Digital mammography. Left breast, cranio-caudal projection. 51 y/o patient.
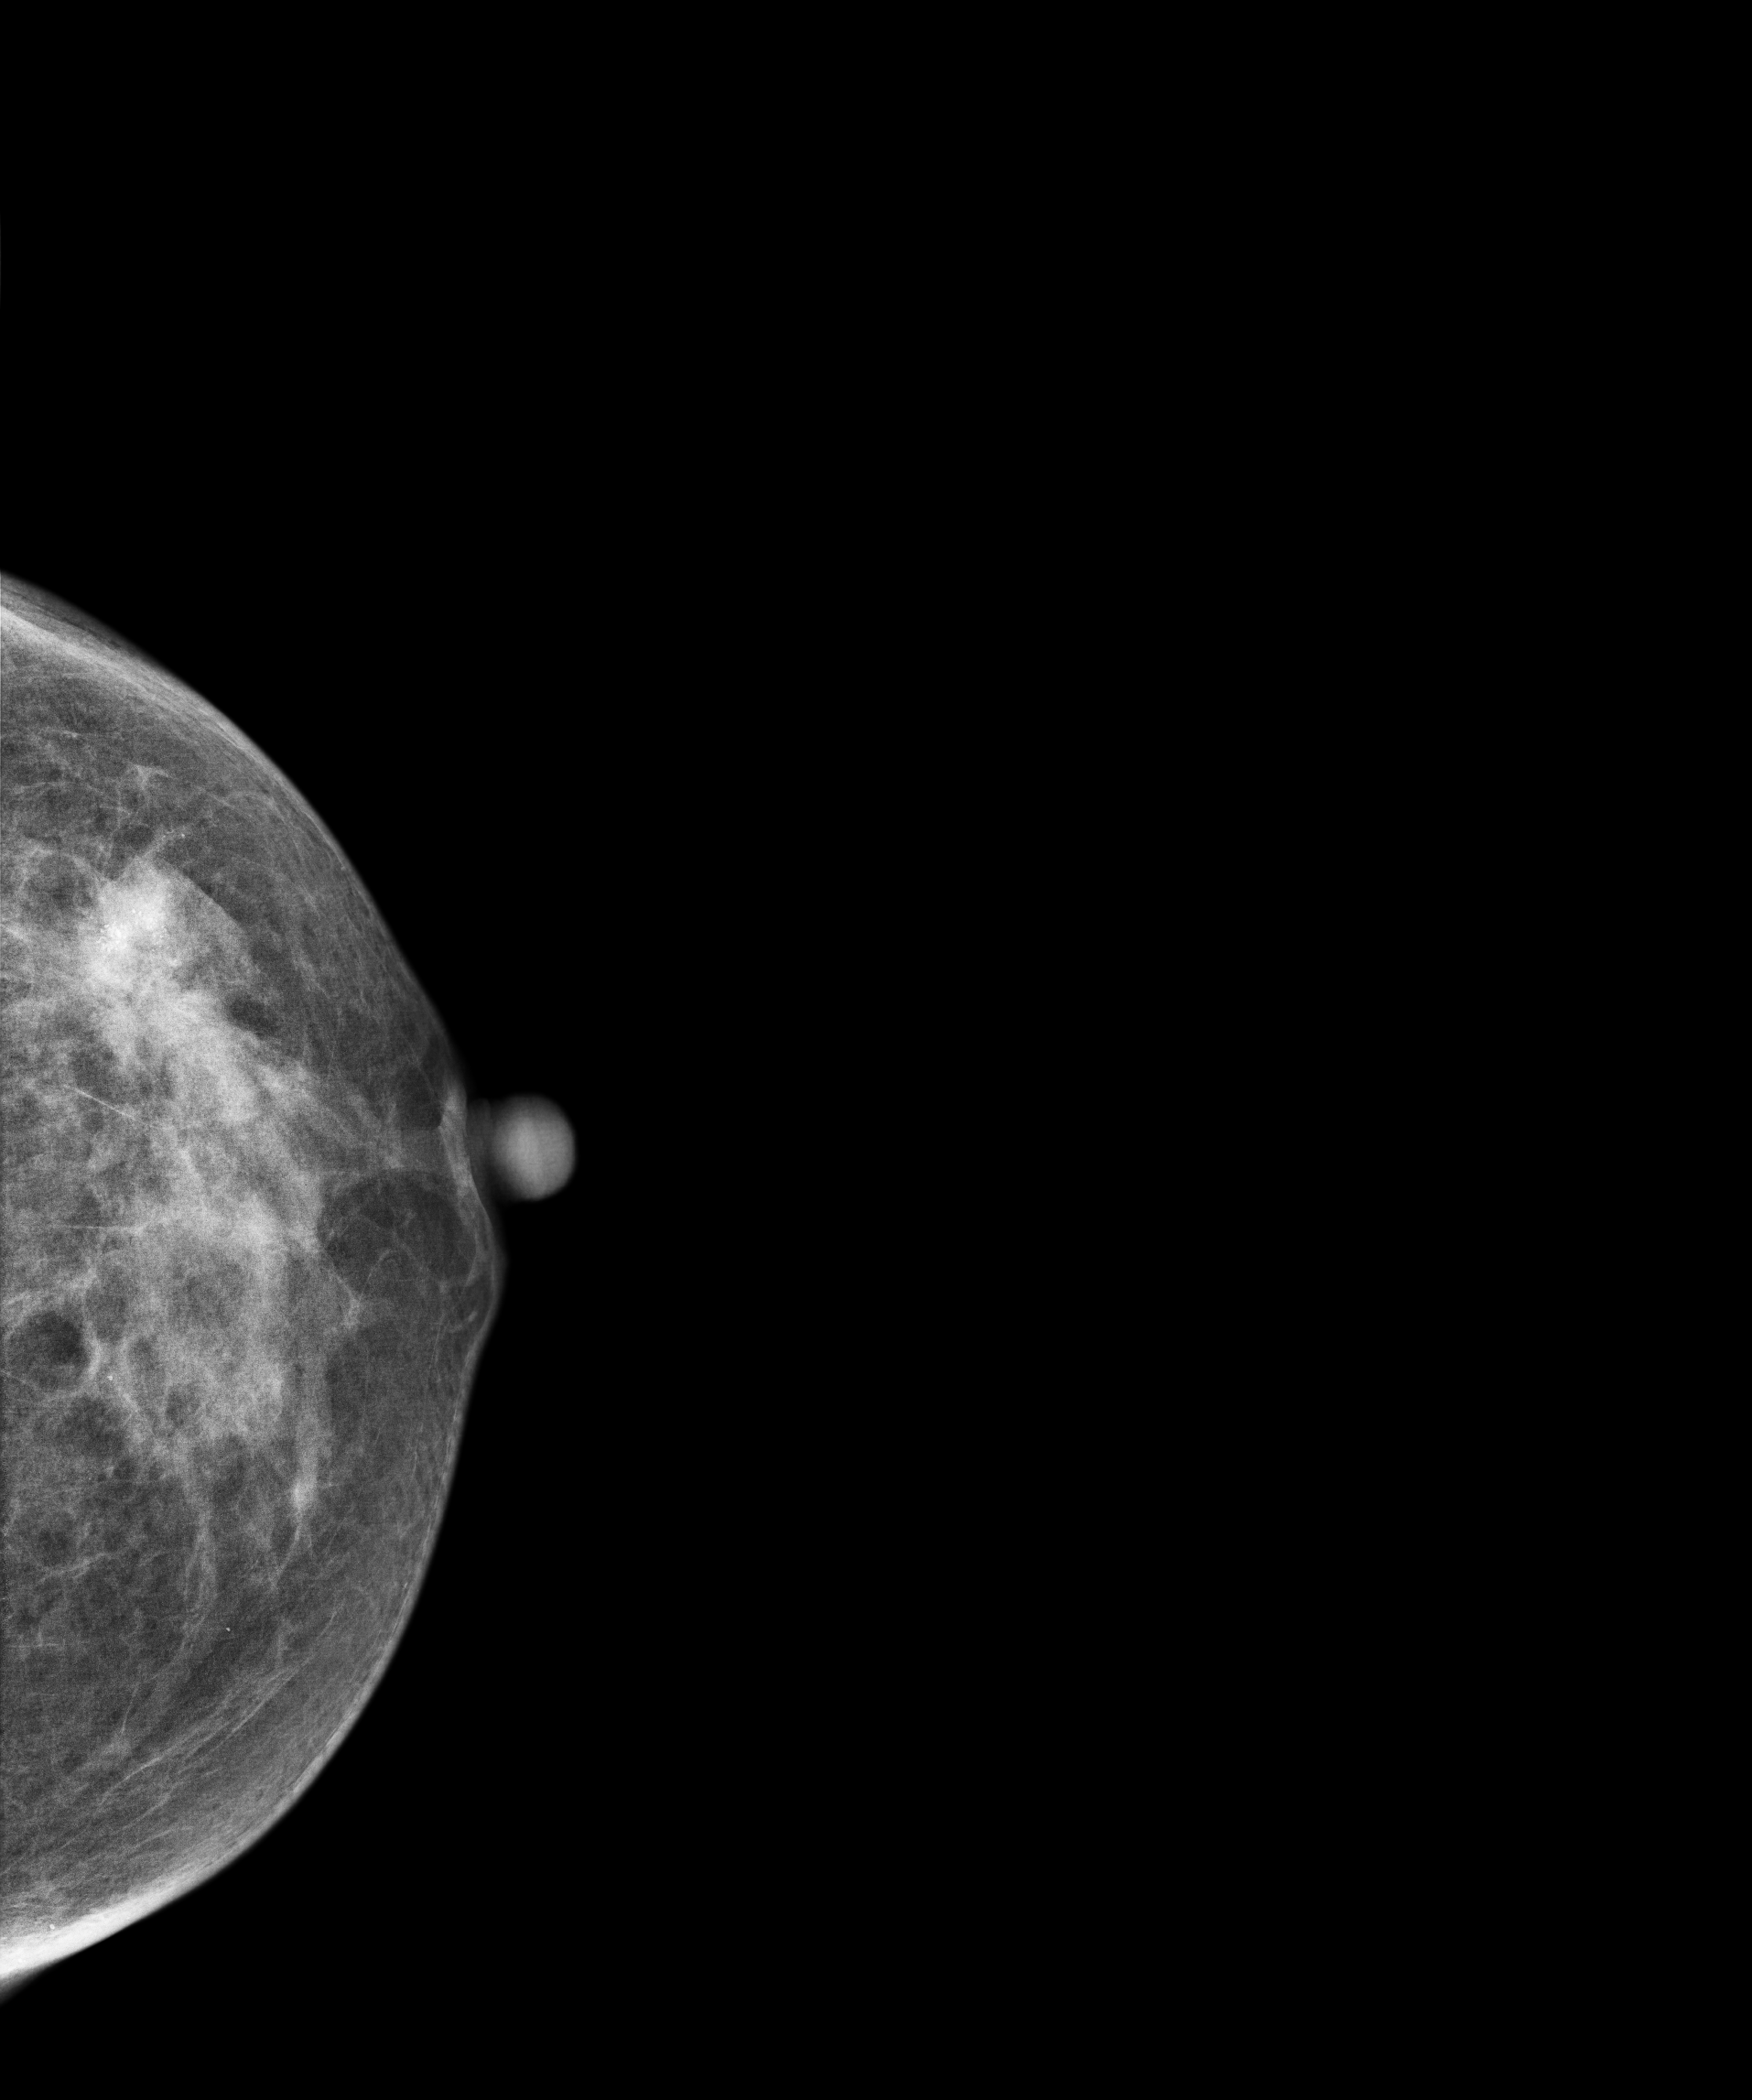
This breast has a mass and calcifications, biopsy-proven malignant. Molecular subtype: luminal B.